Left-breast mammogram, CC. 46 y/o patient.
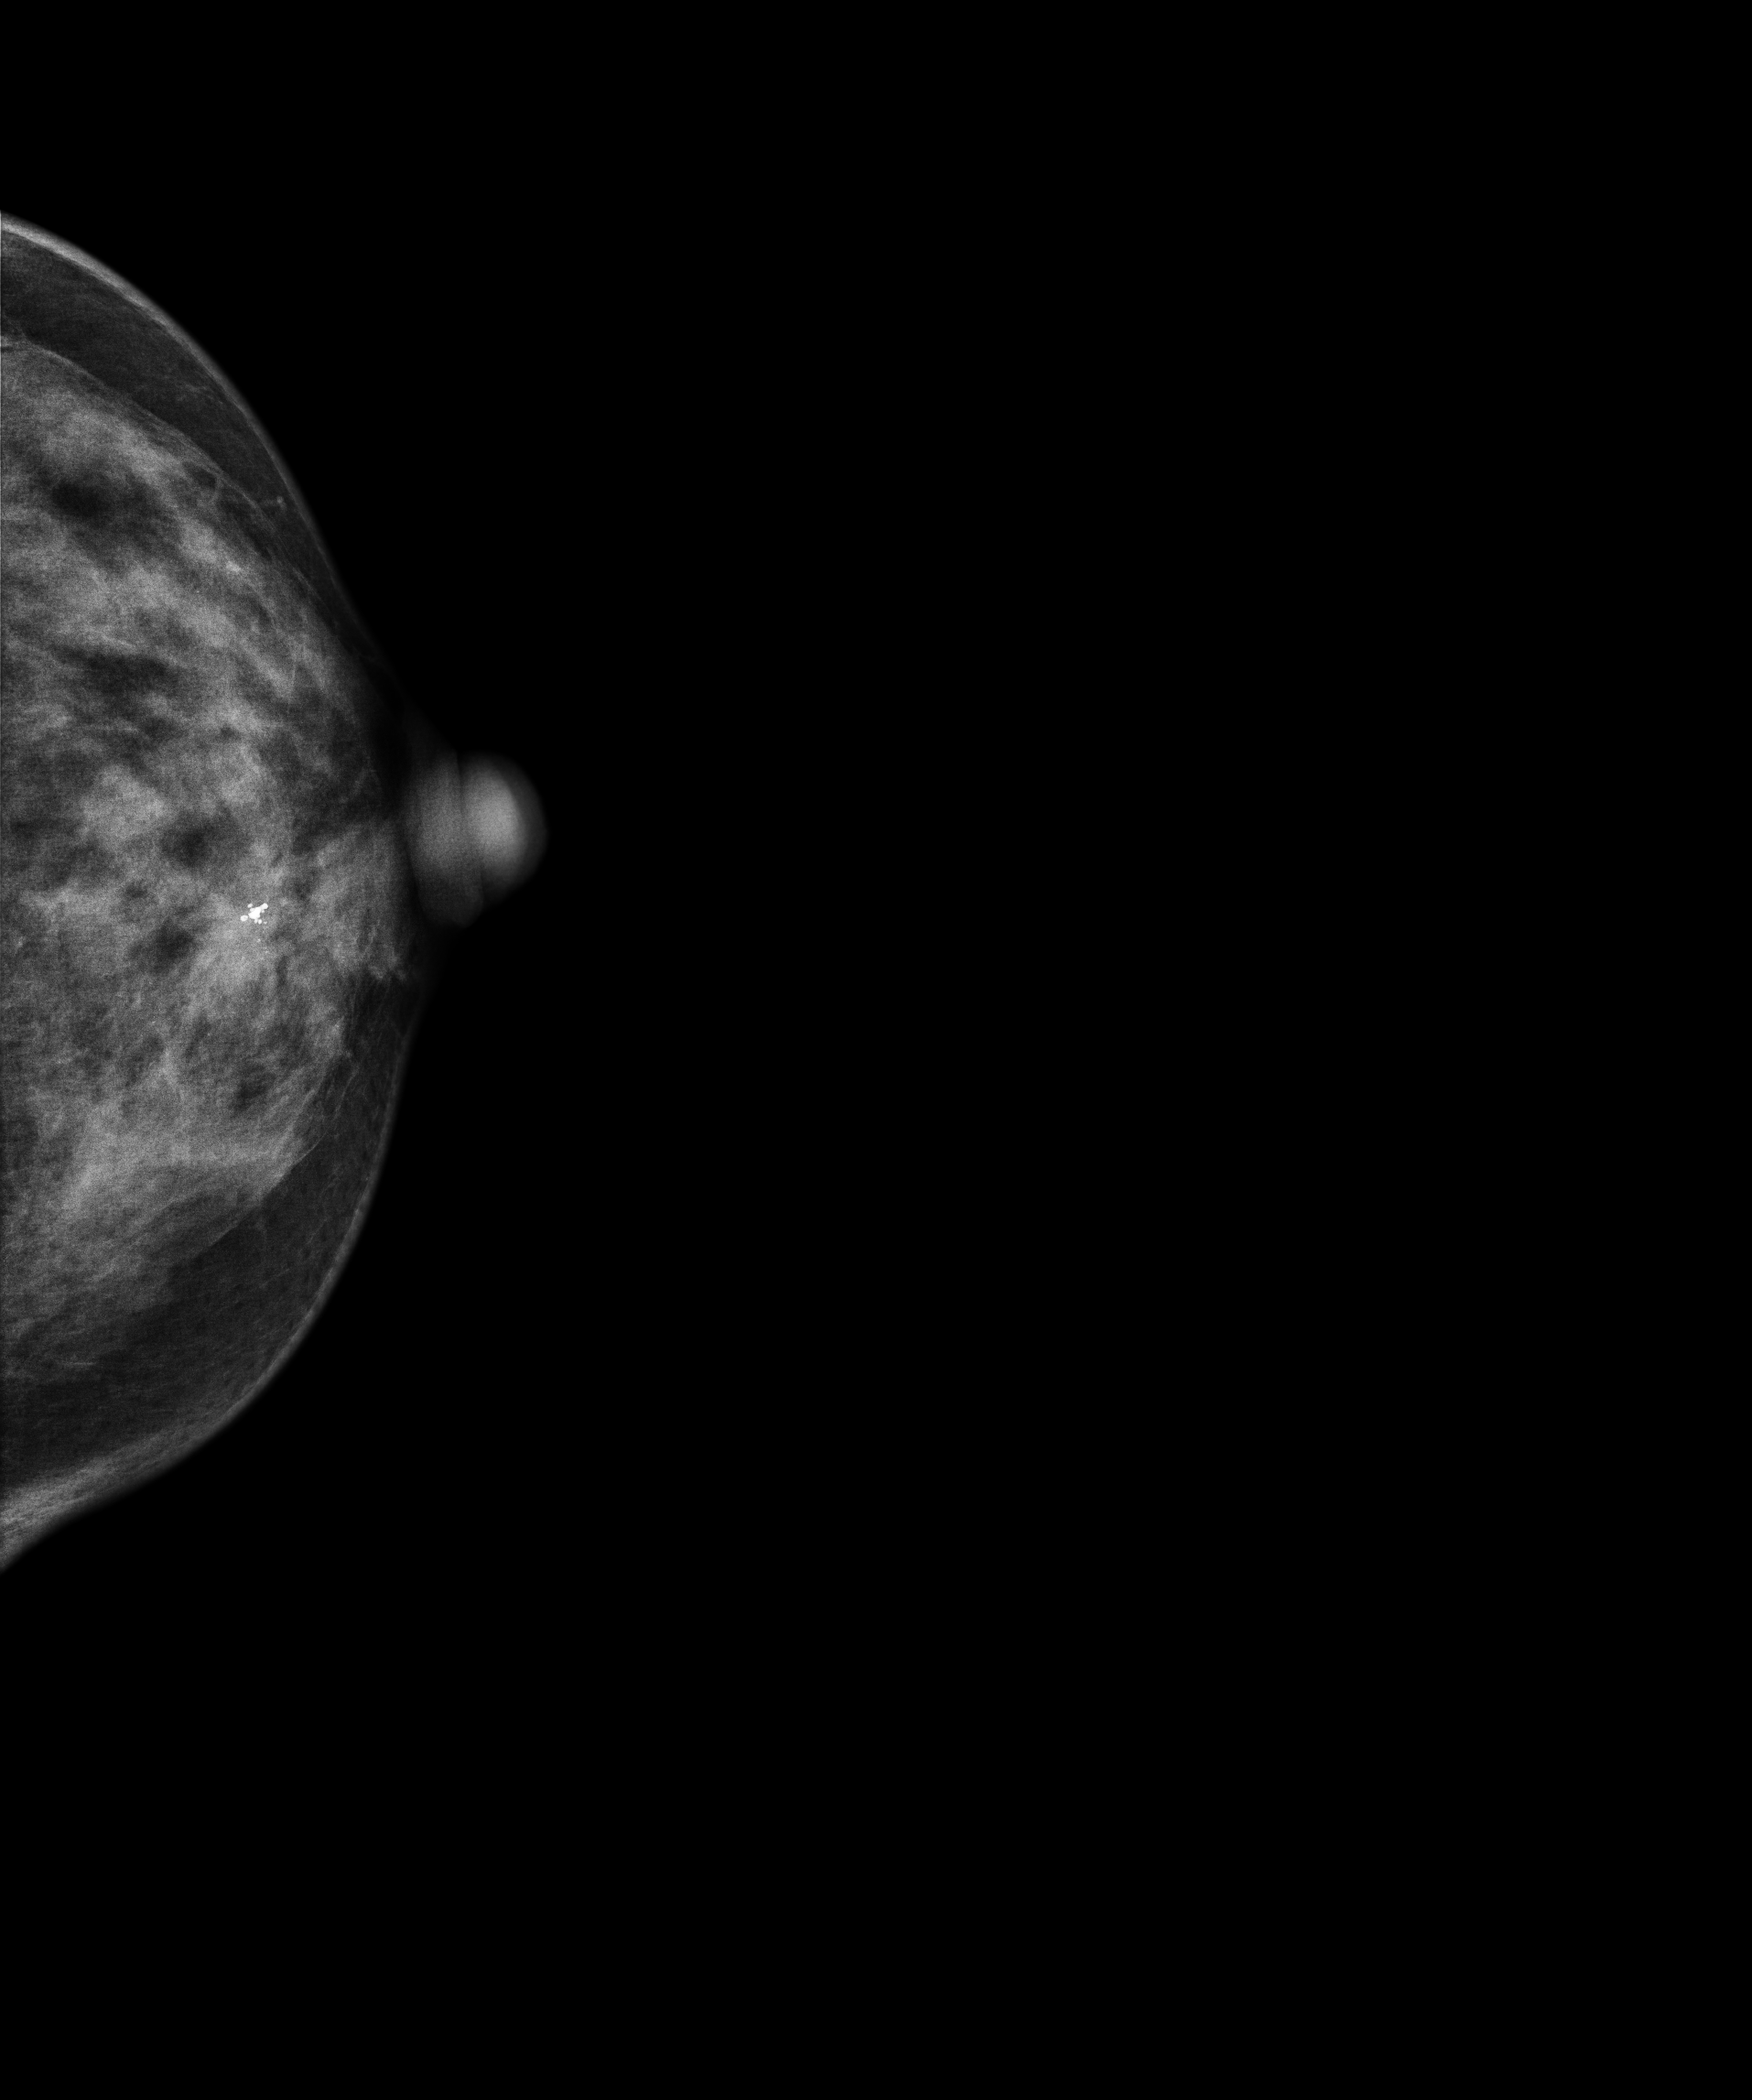
This breast has a mass and calcifications, biopsy-confirmed malignant. Molecular subtype: luminal B.